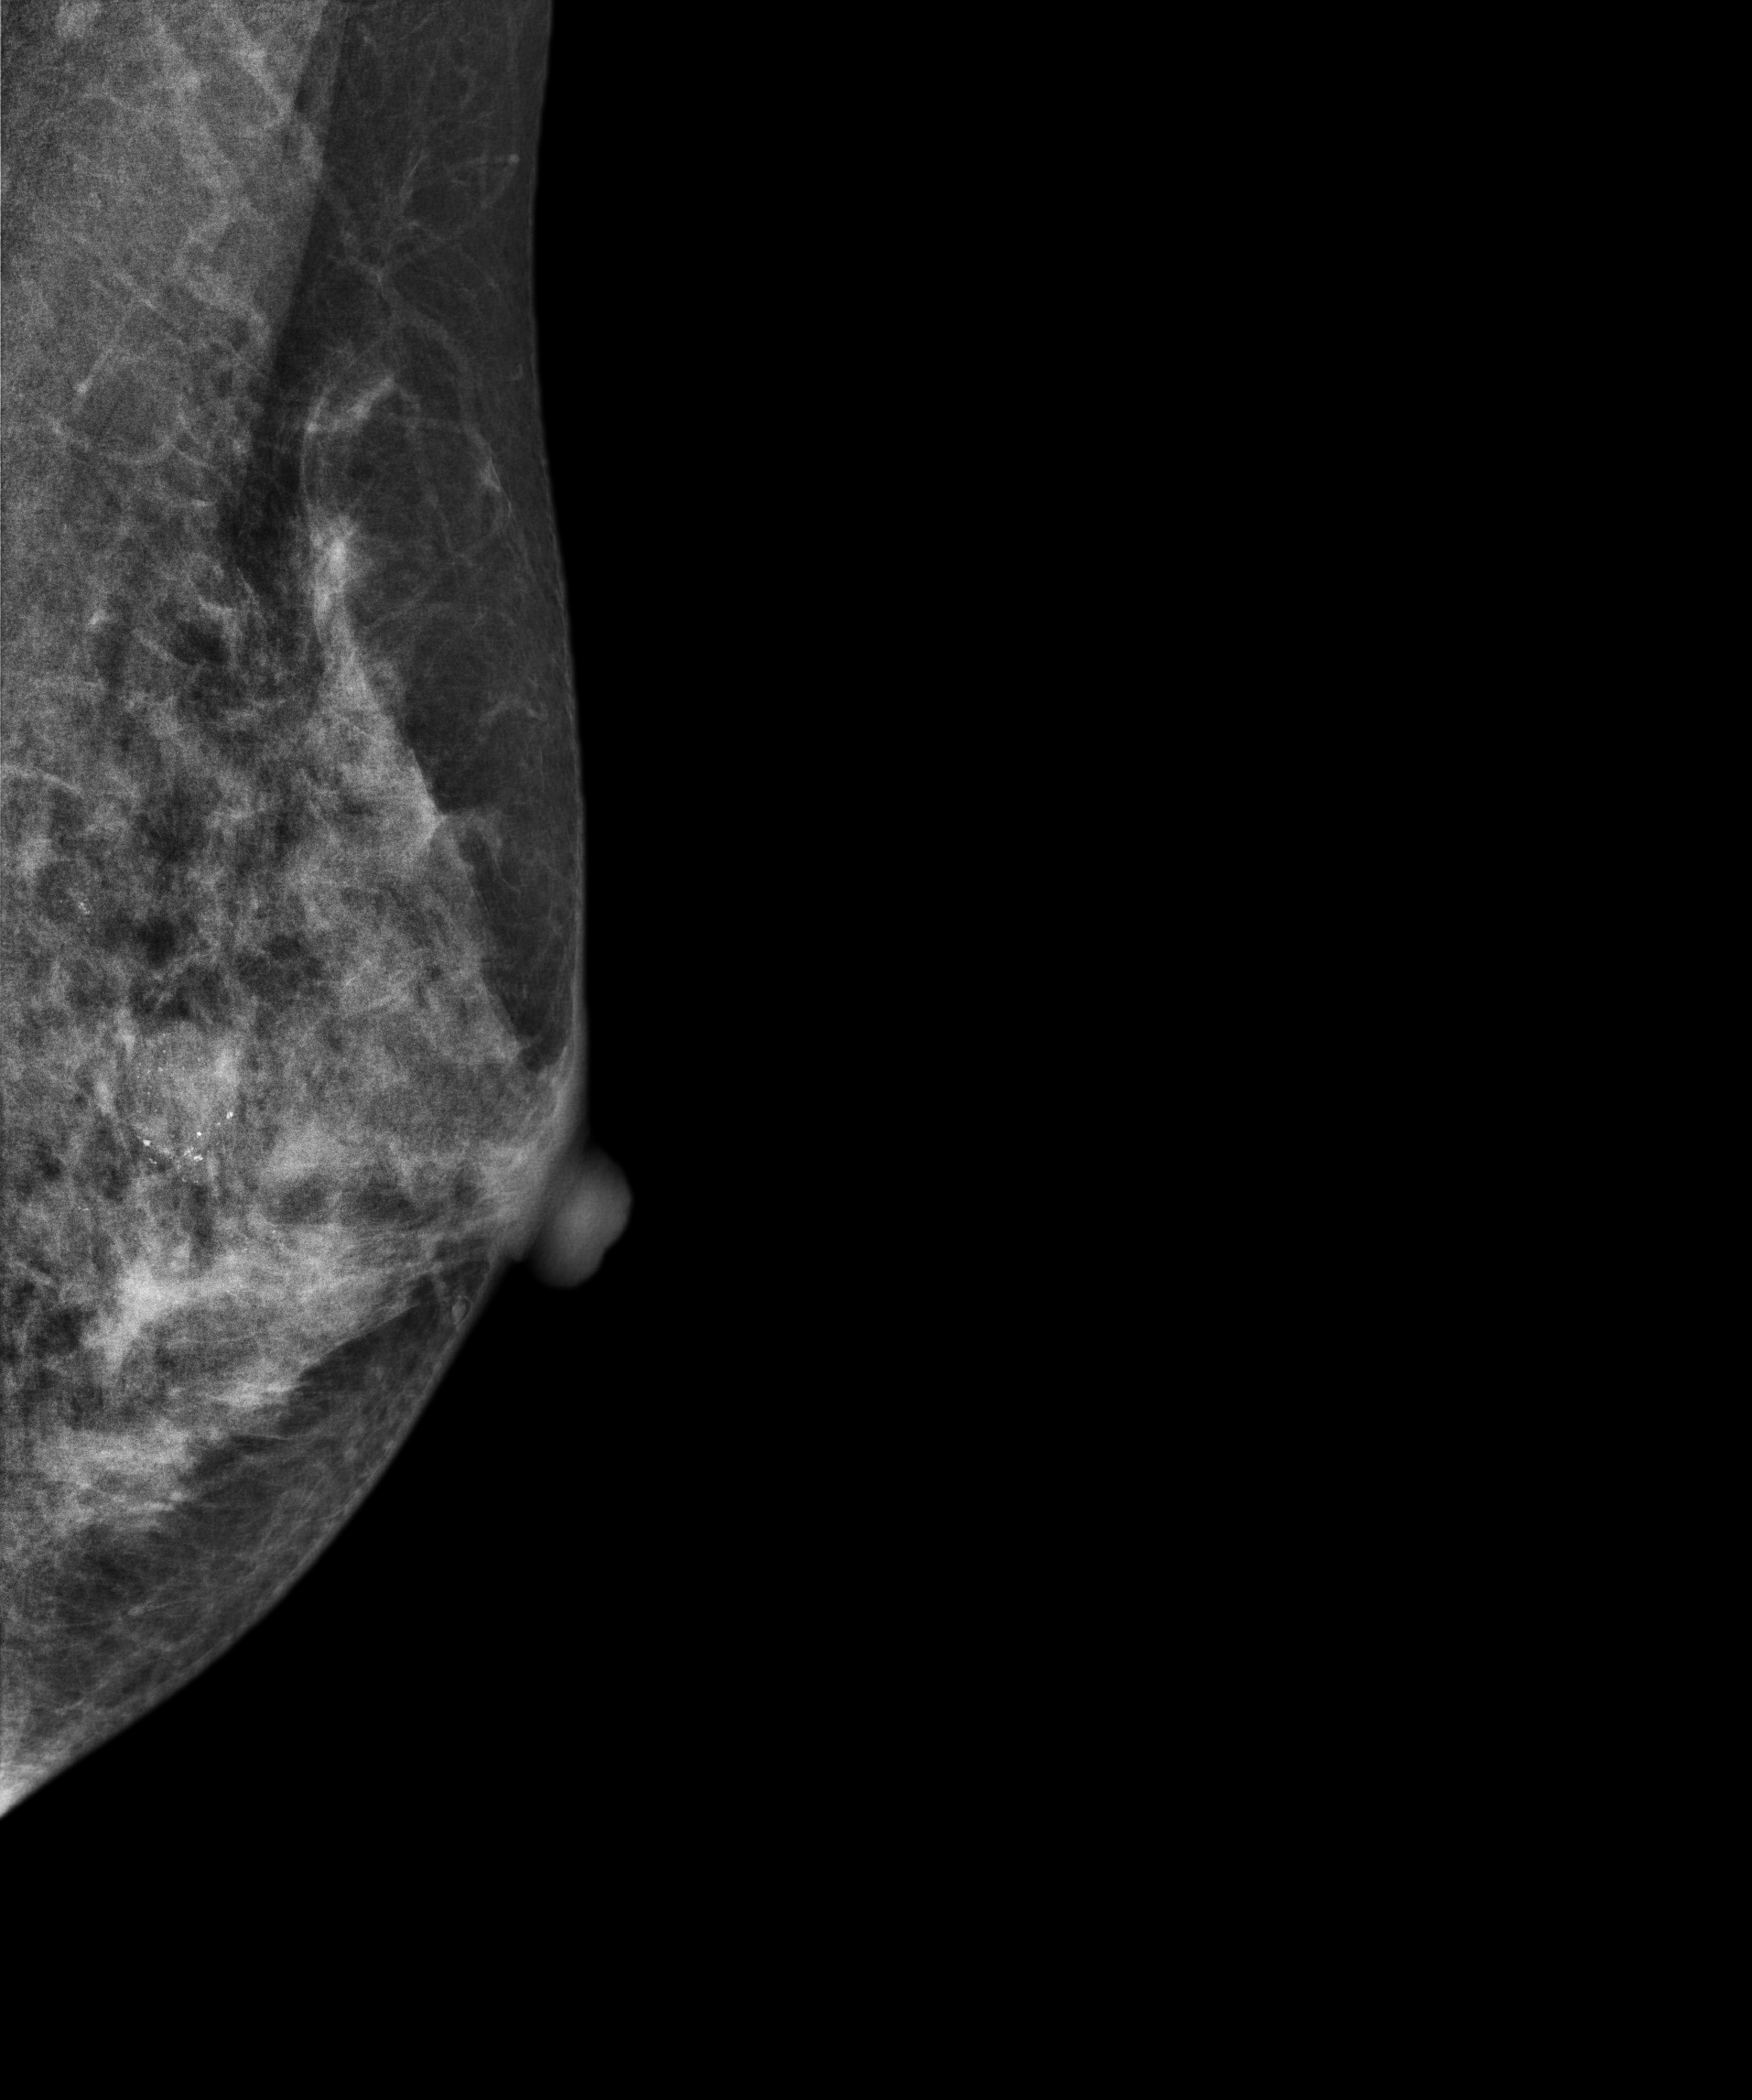
MLO mammogram of the left breast. 45-year-old patient.
This breast has a mass and calcifications, biopsy-proven malignant.